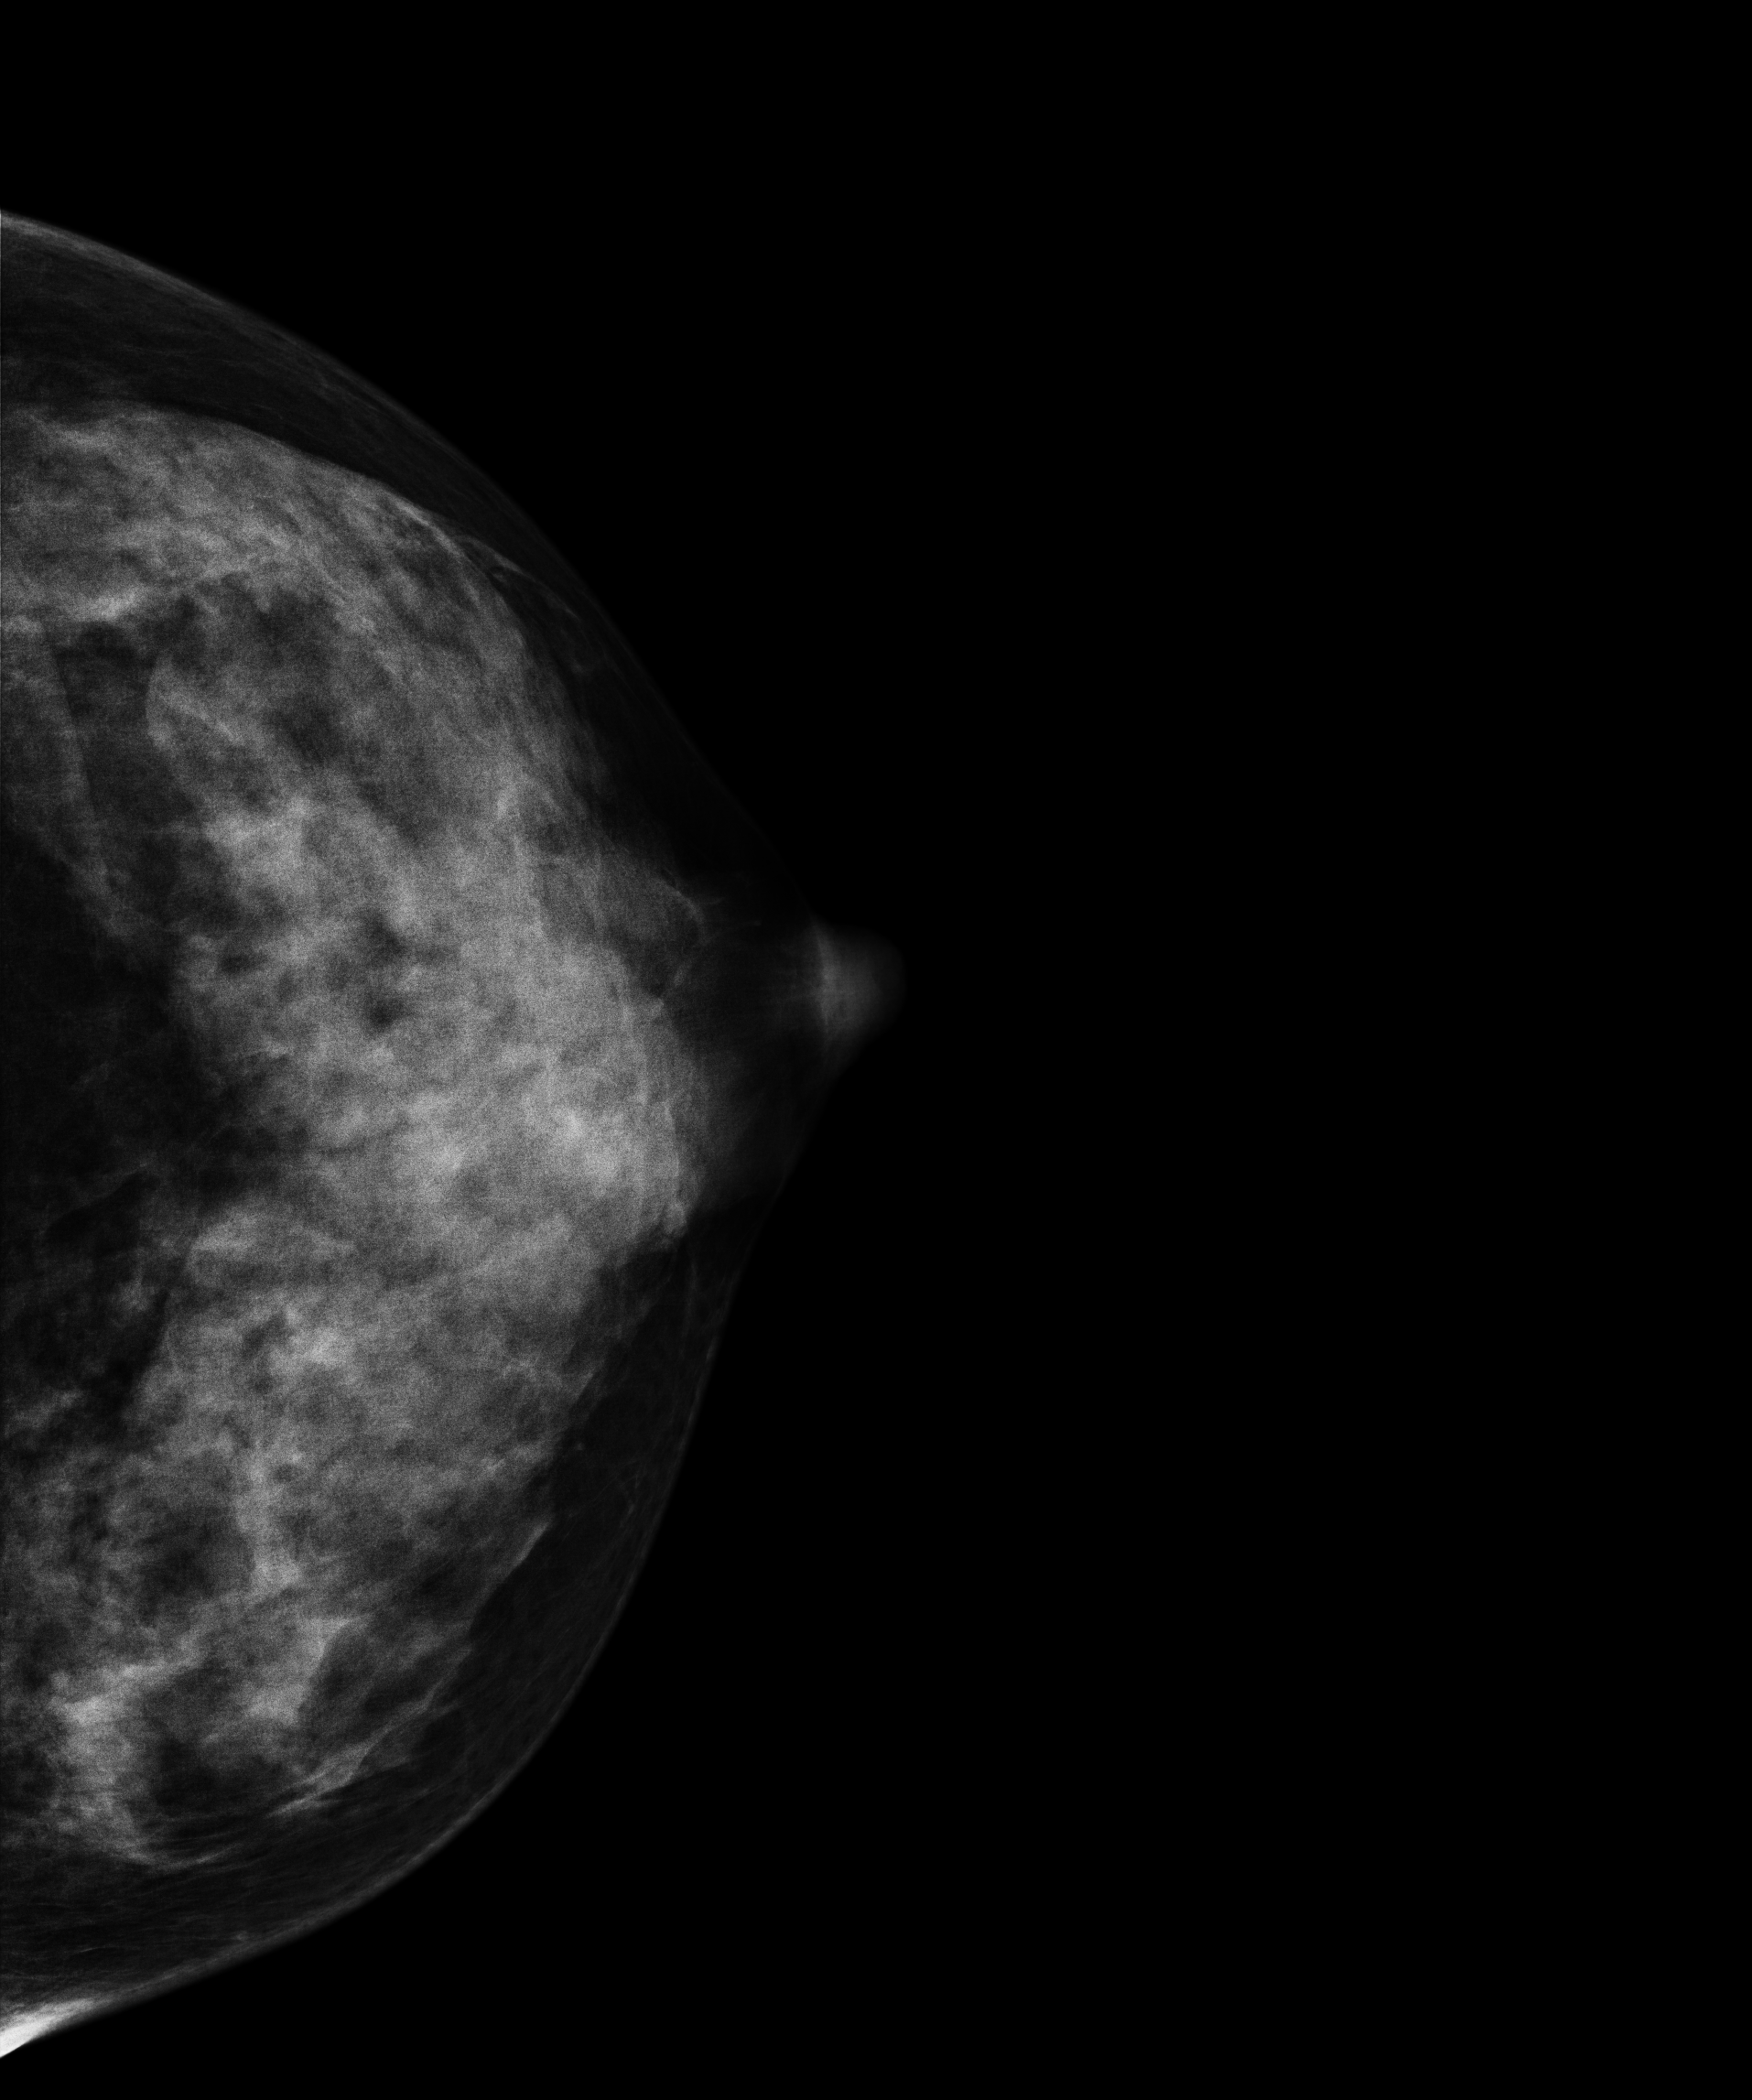
Left-breast mammogram, cranio-caudal. 27-year-old patient.
Contralateral breast — no documented abnormality on this side.